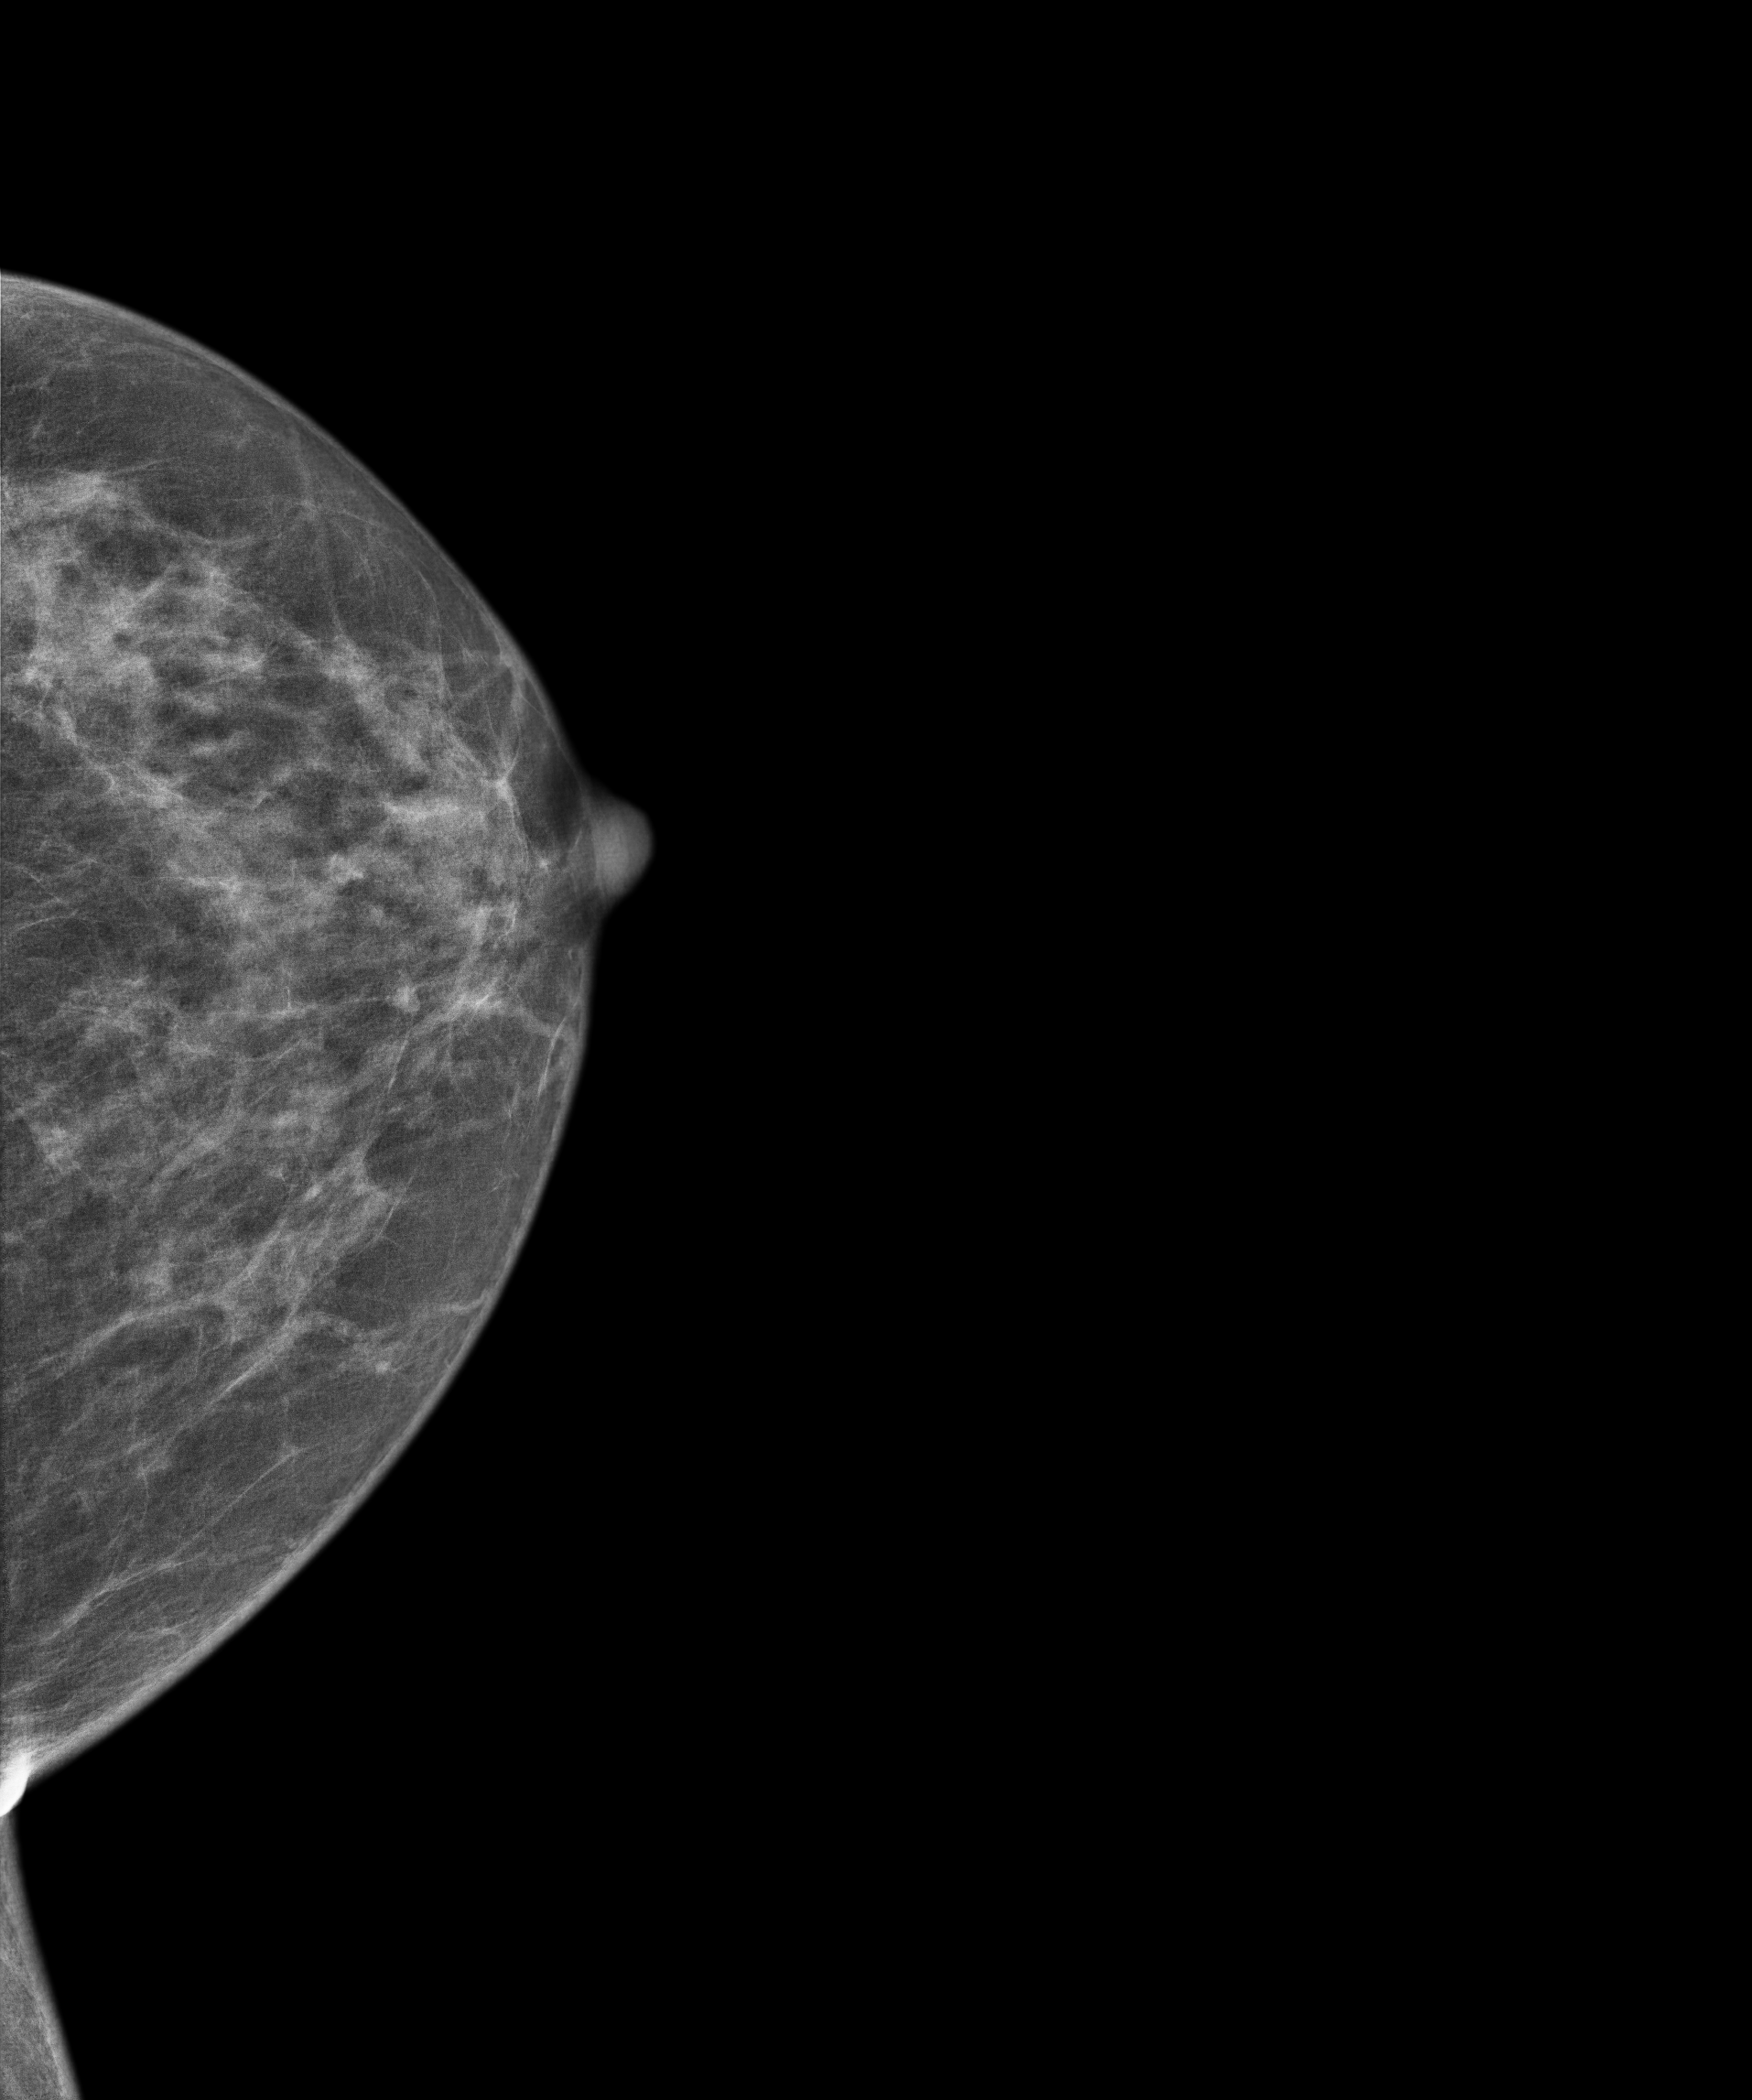
Cranio-caudal mammogram of the left breast. 62 y/o patient.
Contralateral breast — no documented abnormality on this side.